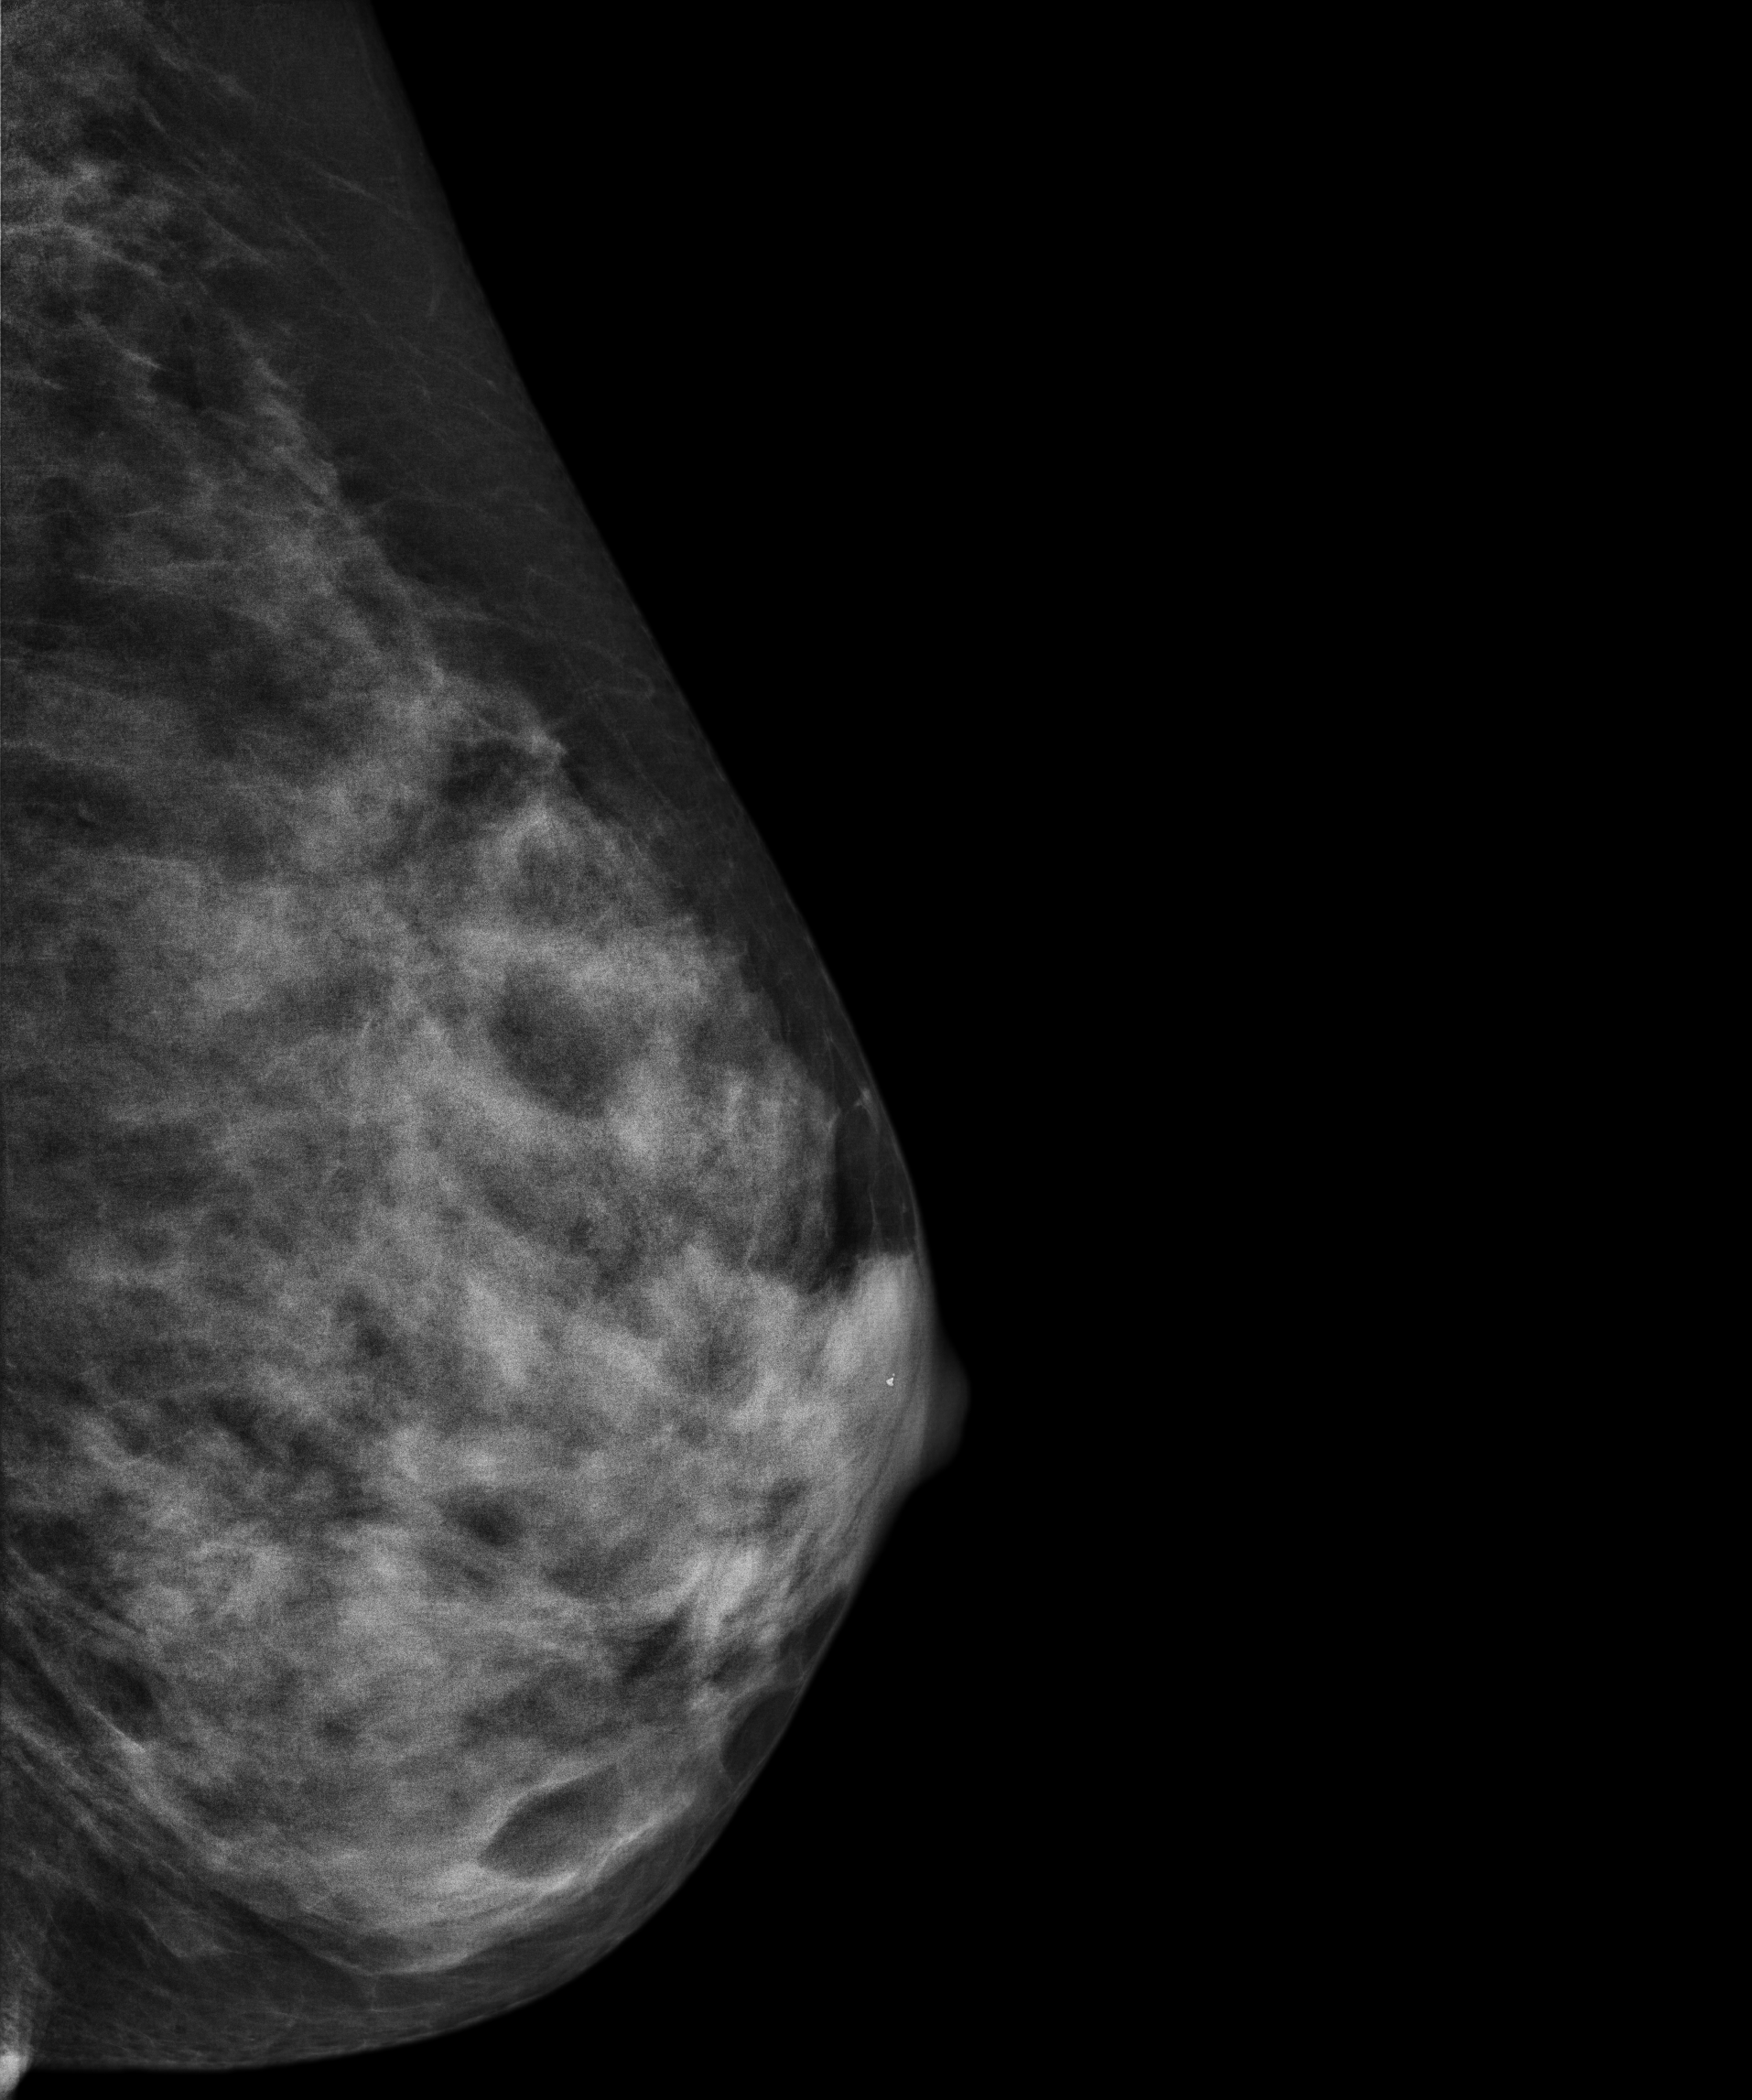
Mammogram — left MLO. 40 y/o patient.
This breast has a mass, pathology-confirmed malignant. Molecular subtype: luminal B.